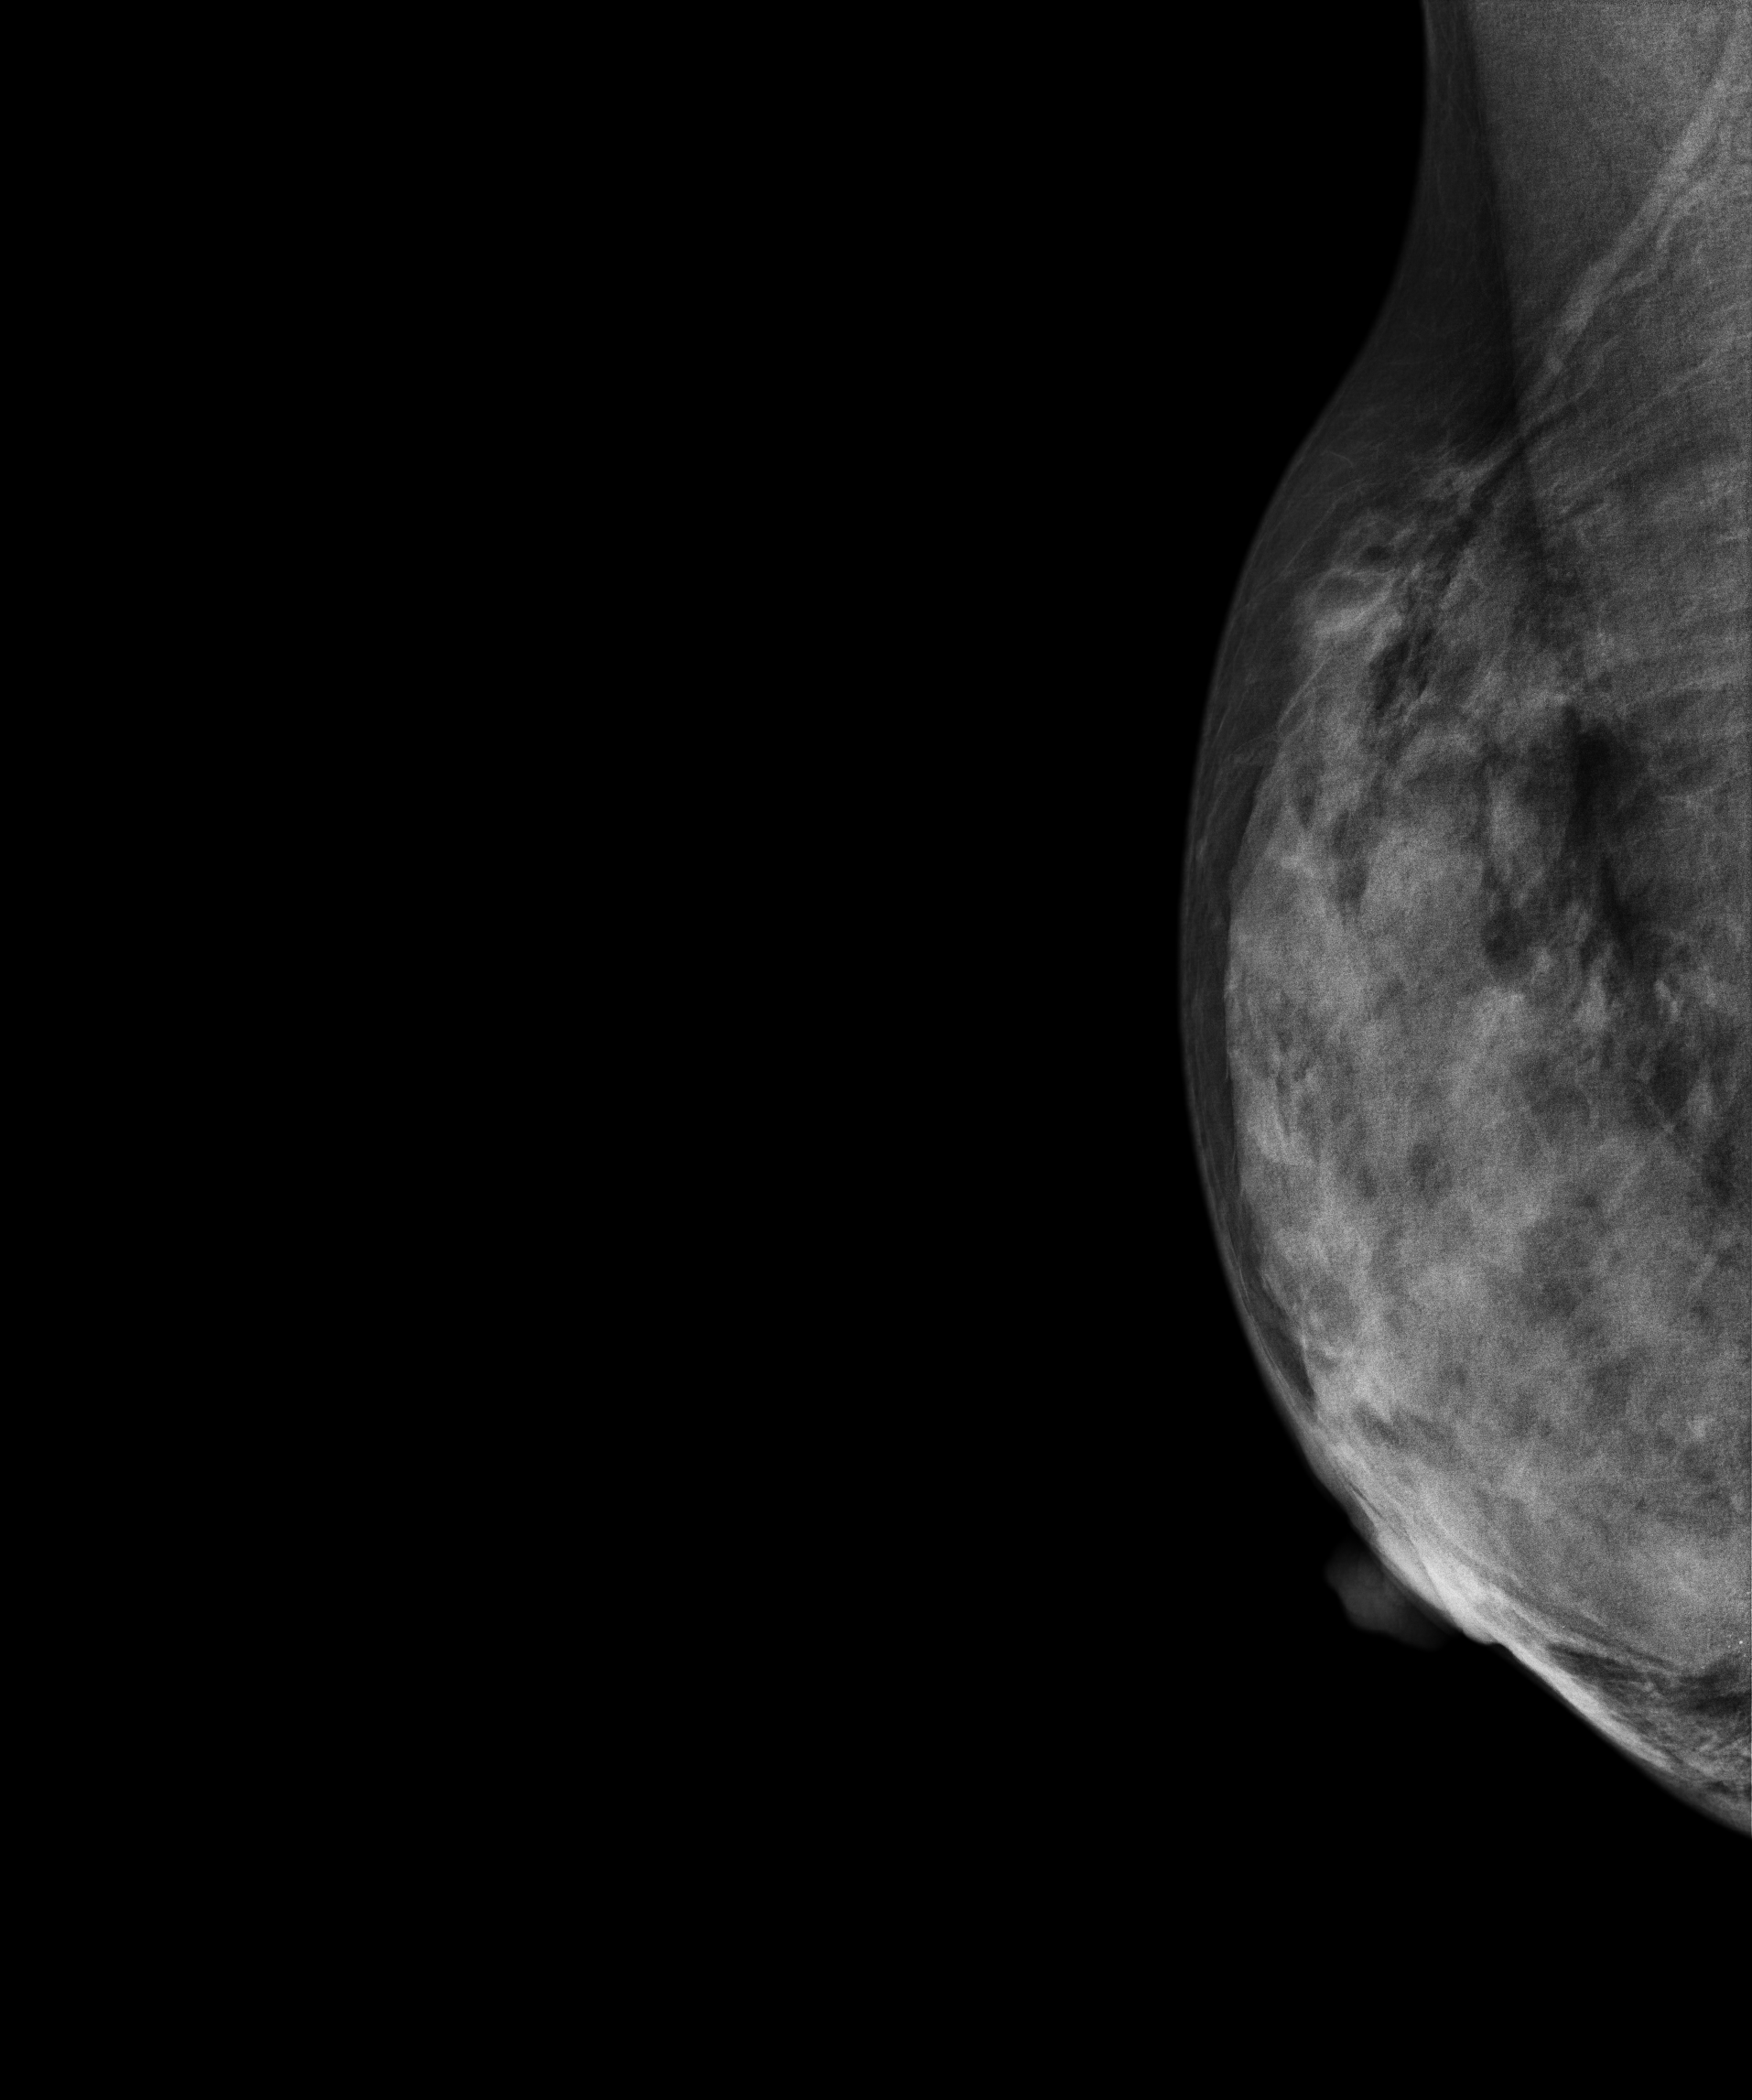
Digital mammography. Right breast, MLO projection. 43 y/o patient.
This breast has calcifications, pathology-confirmed malignant.